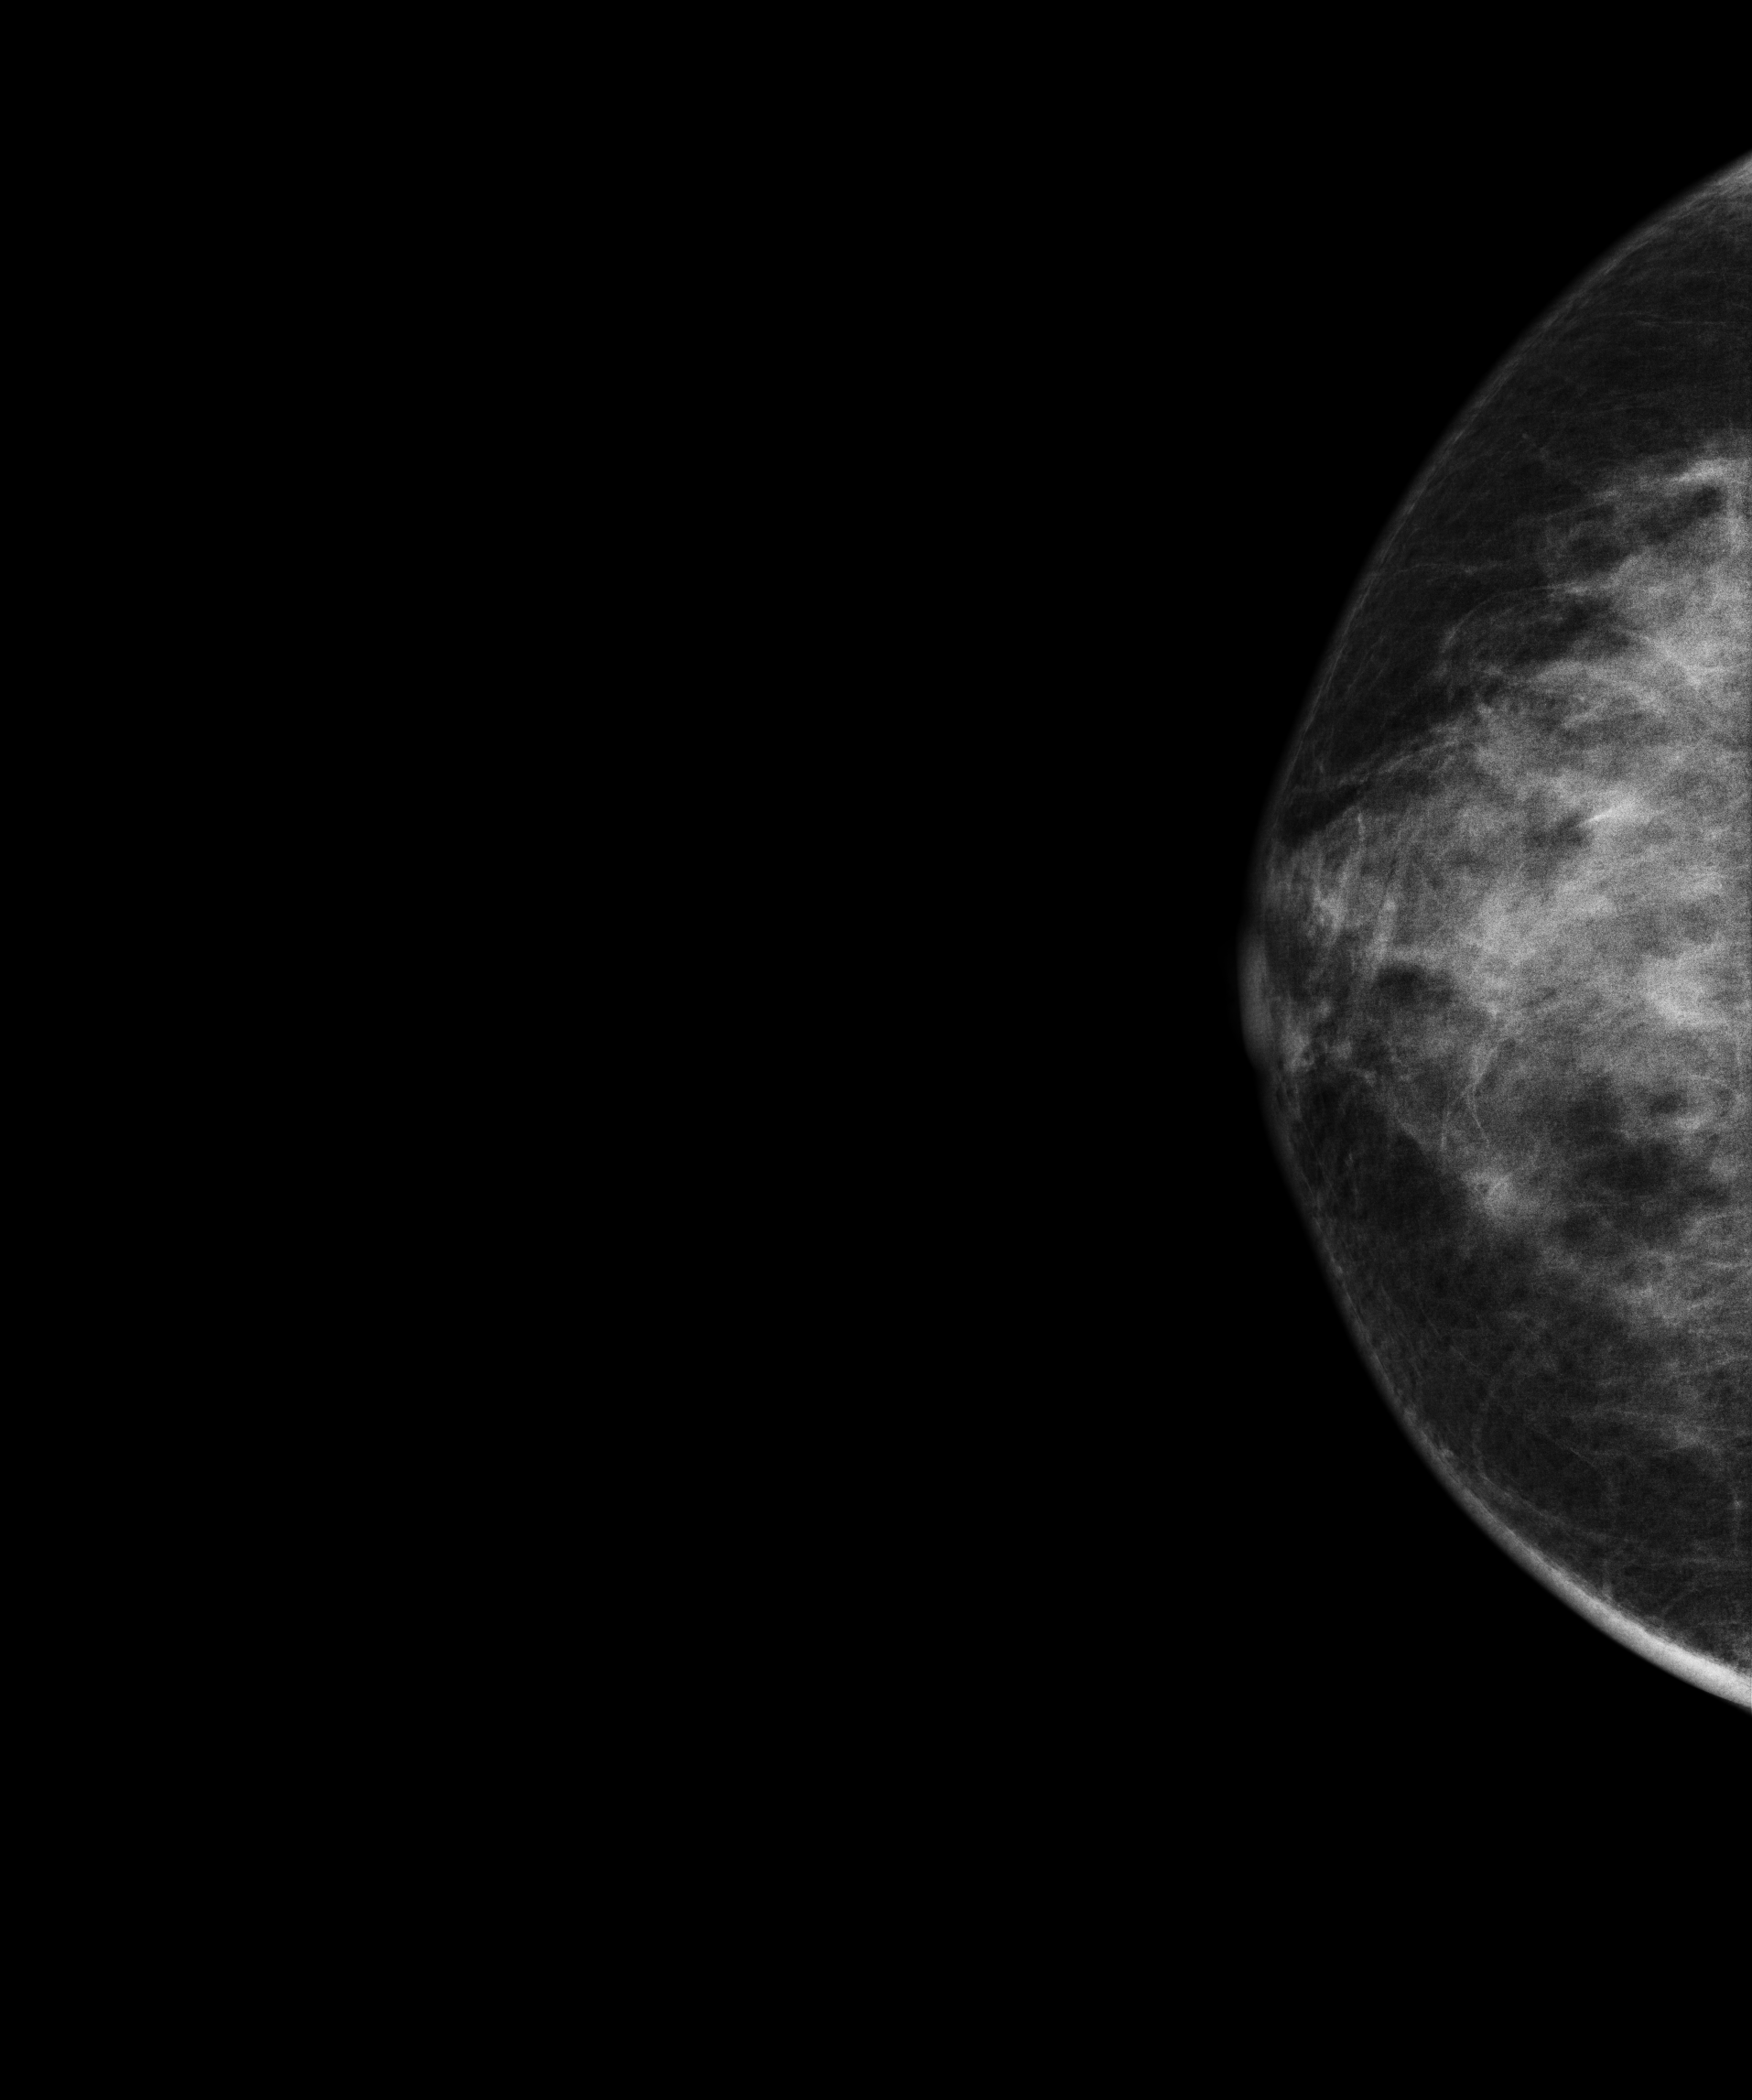
Cranio-caudal mammogram of the right breast. 52 y/o patient.
Contralateral breast — no documented abnormality on this side.